Mammogram — right medio-lateral oblique. Patient age 52.
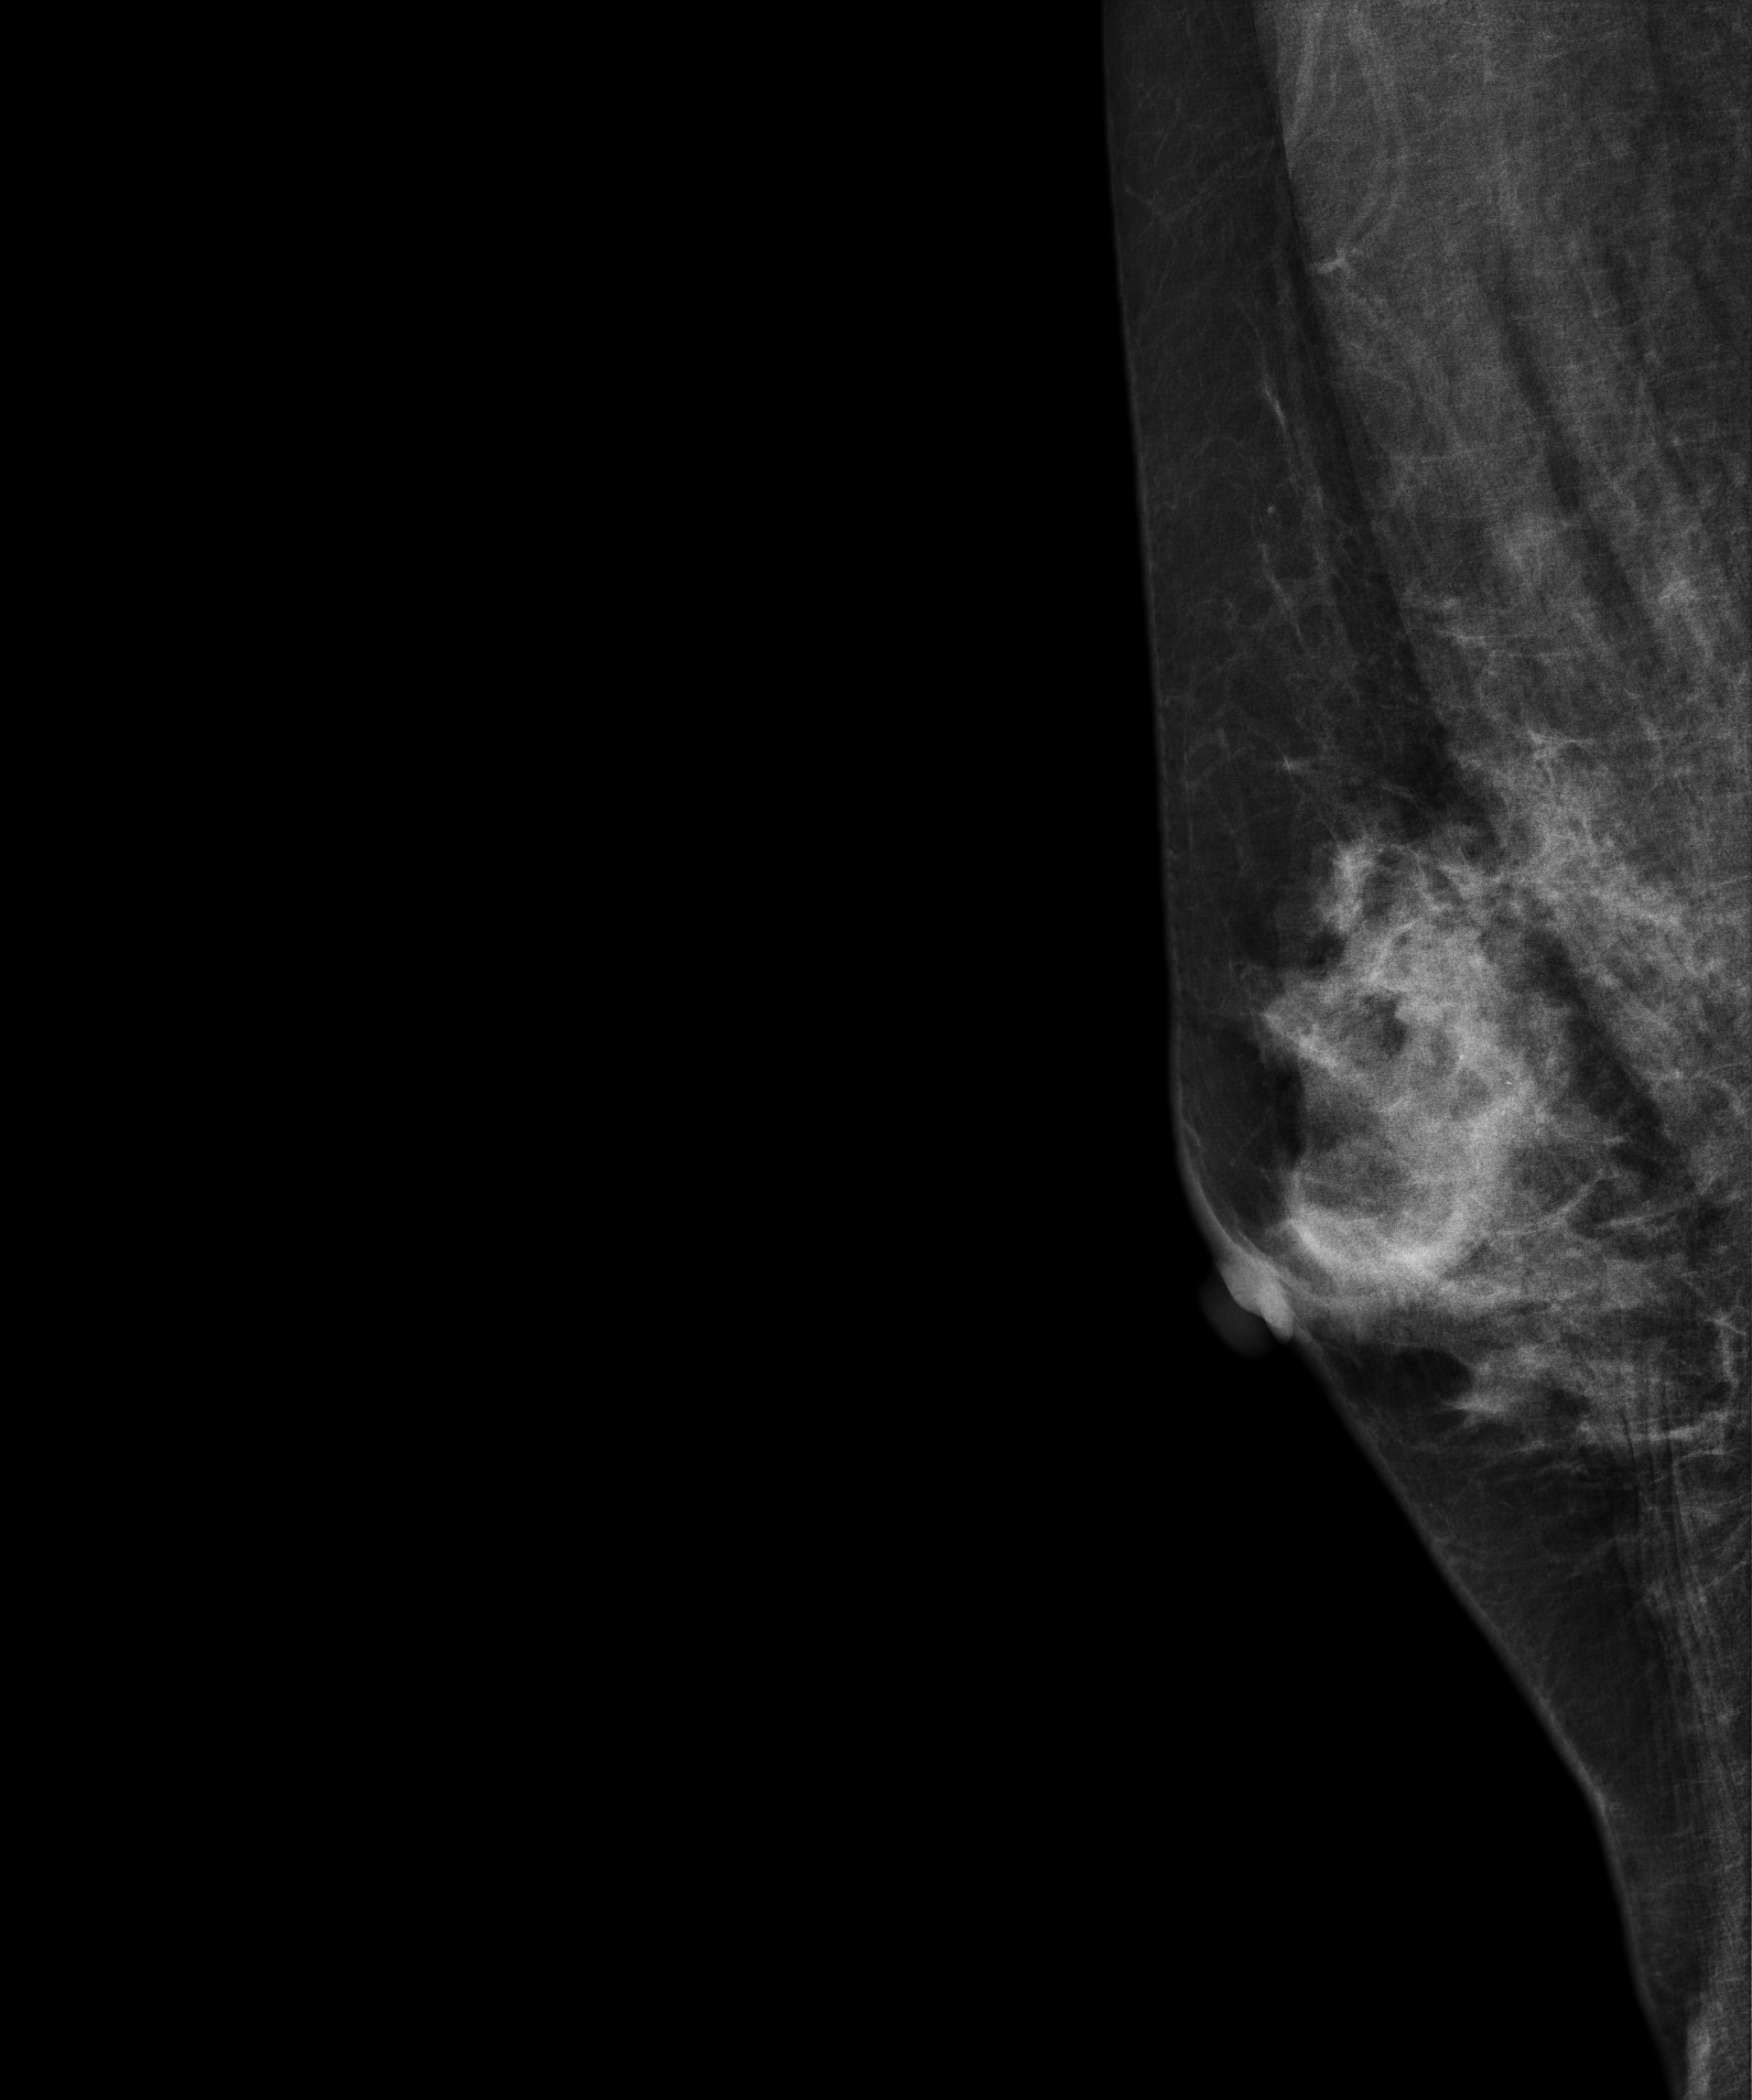
This breast has a mass and calcifications, biopsy-confirmed malignant. Molecular subtype: HER2-enriched.